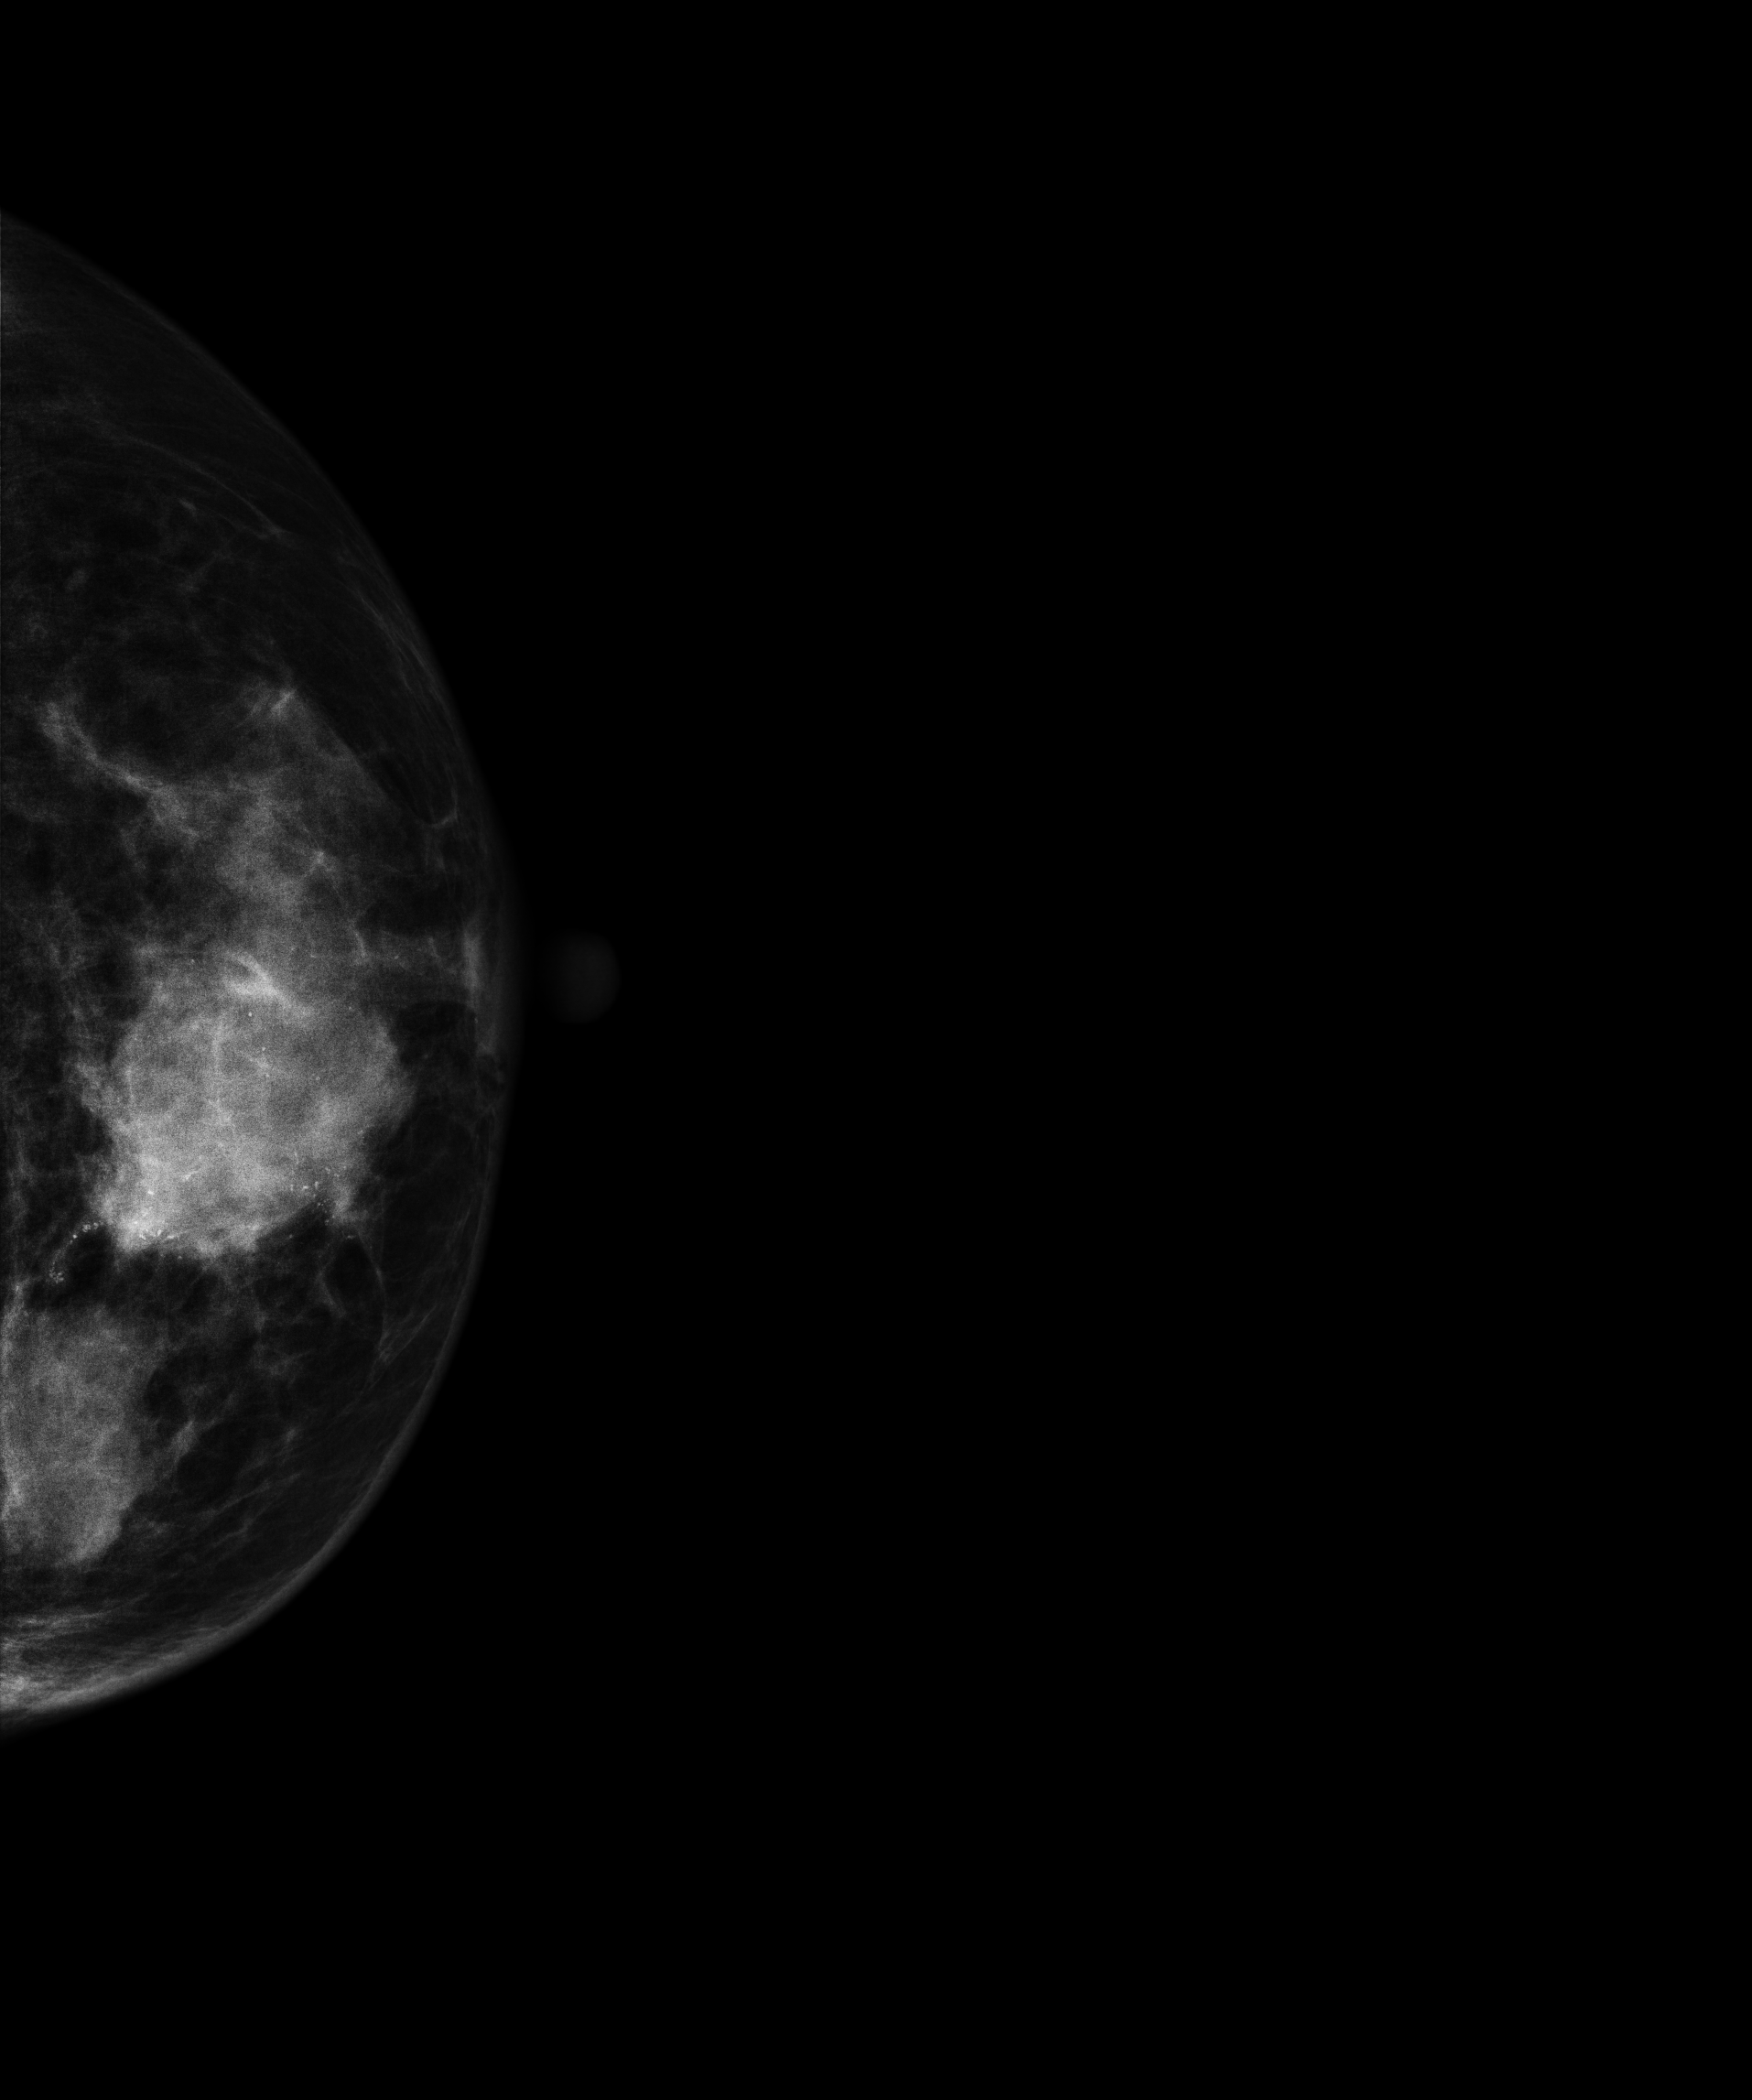
Digital mammography. Left breast, CC projection. 74 y/o patient.
This breast has a mass and calcifications, biopsy-proven malignant. Molecular subtype: HER2-enriched.